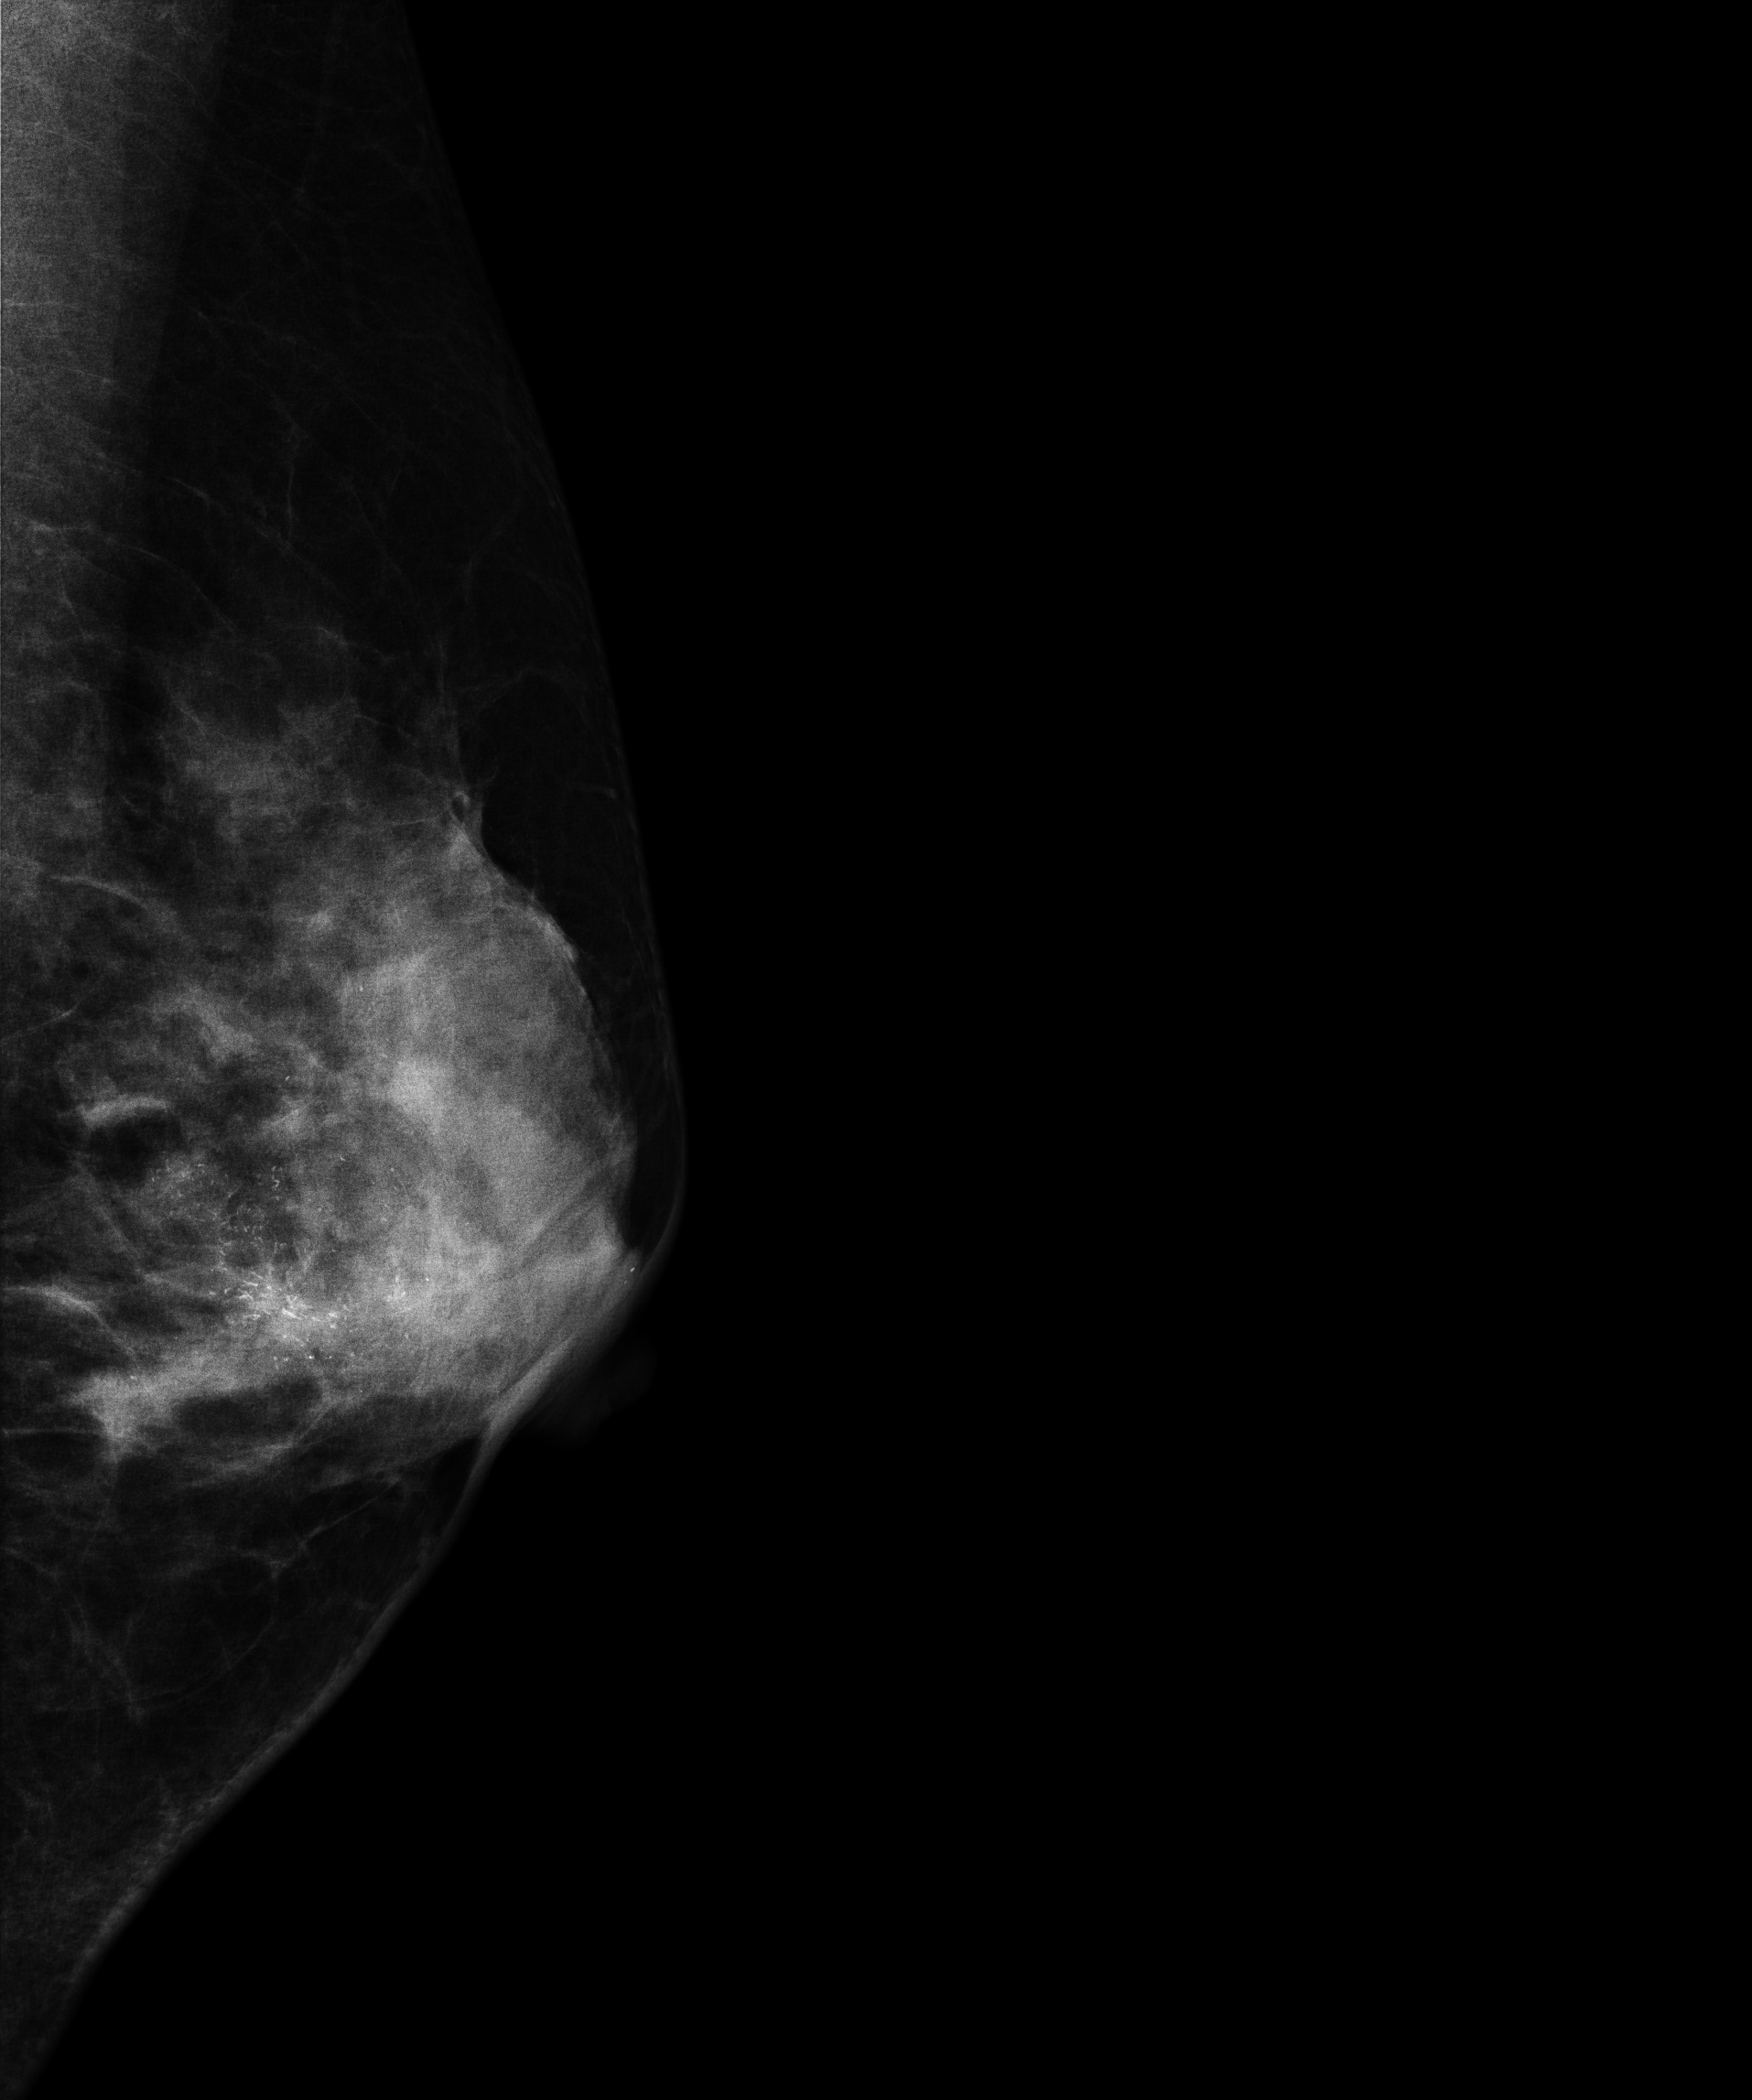
Mammogram — left medio-lateral oblique. 32 y/o patient.
This breast has calcifications, histologically confirmed malignant. Molecular subtype: HER2-enriched.